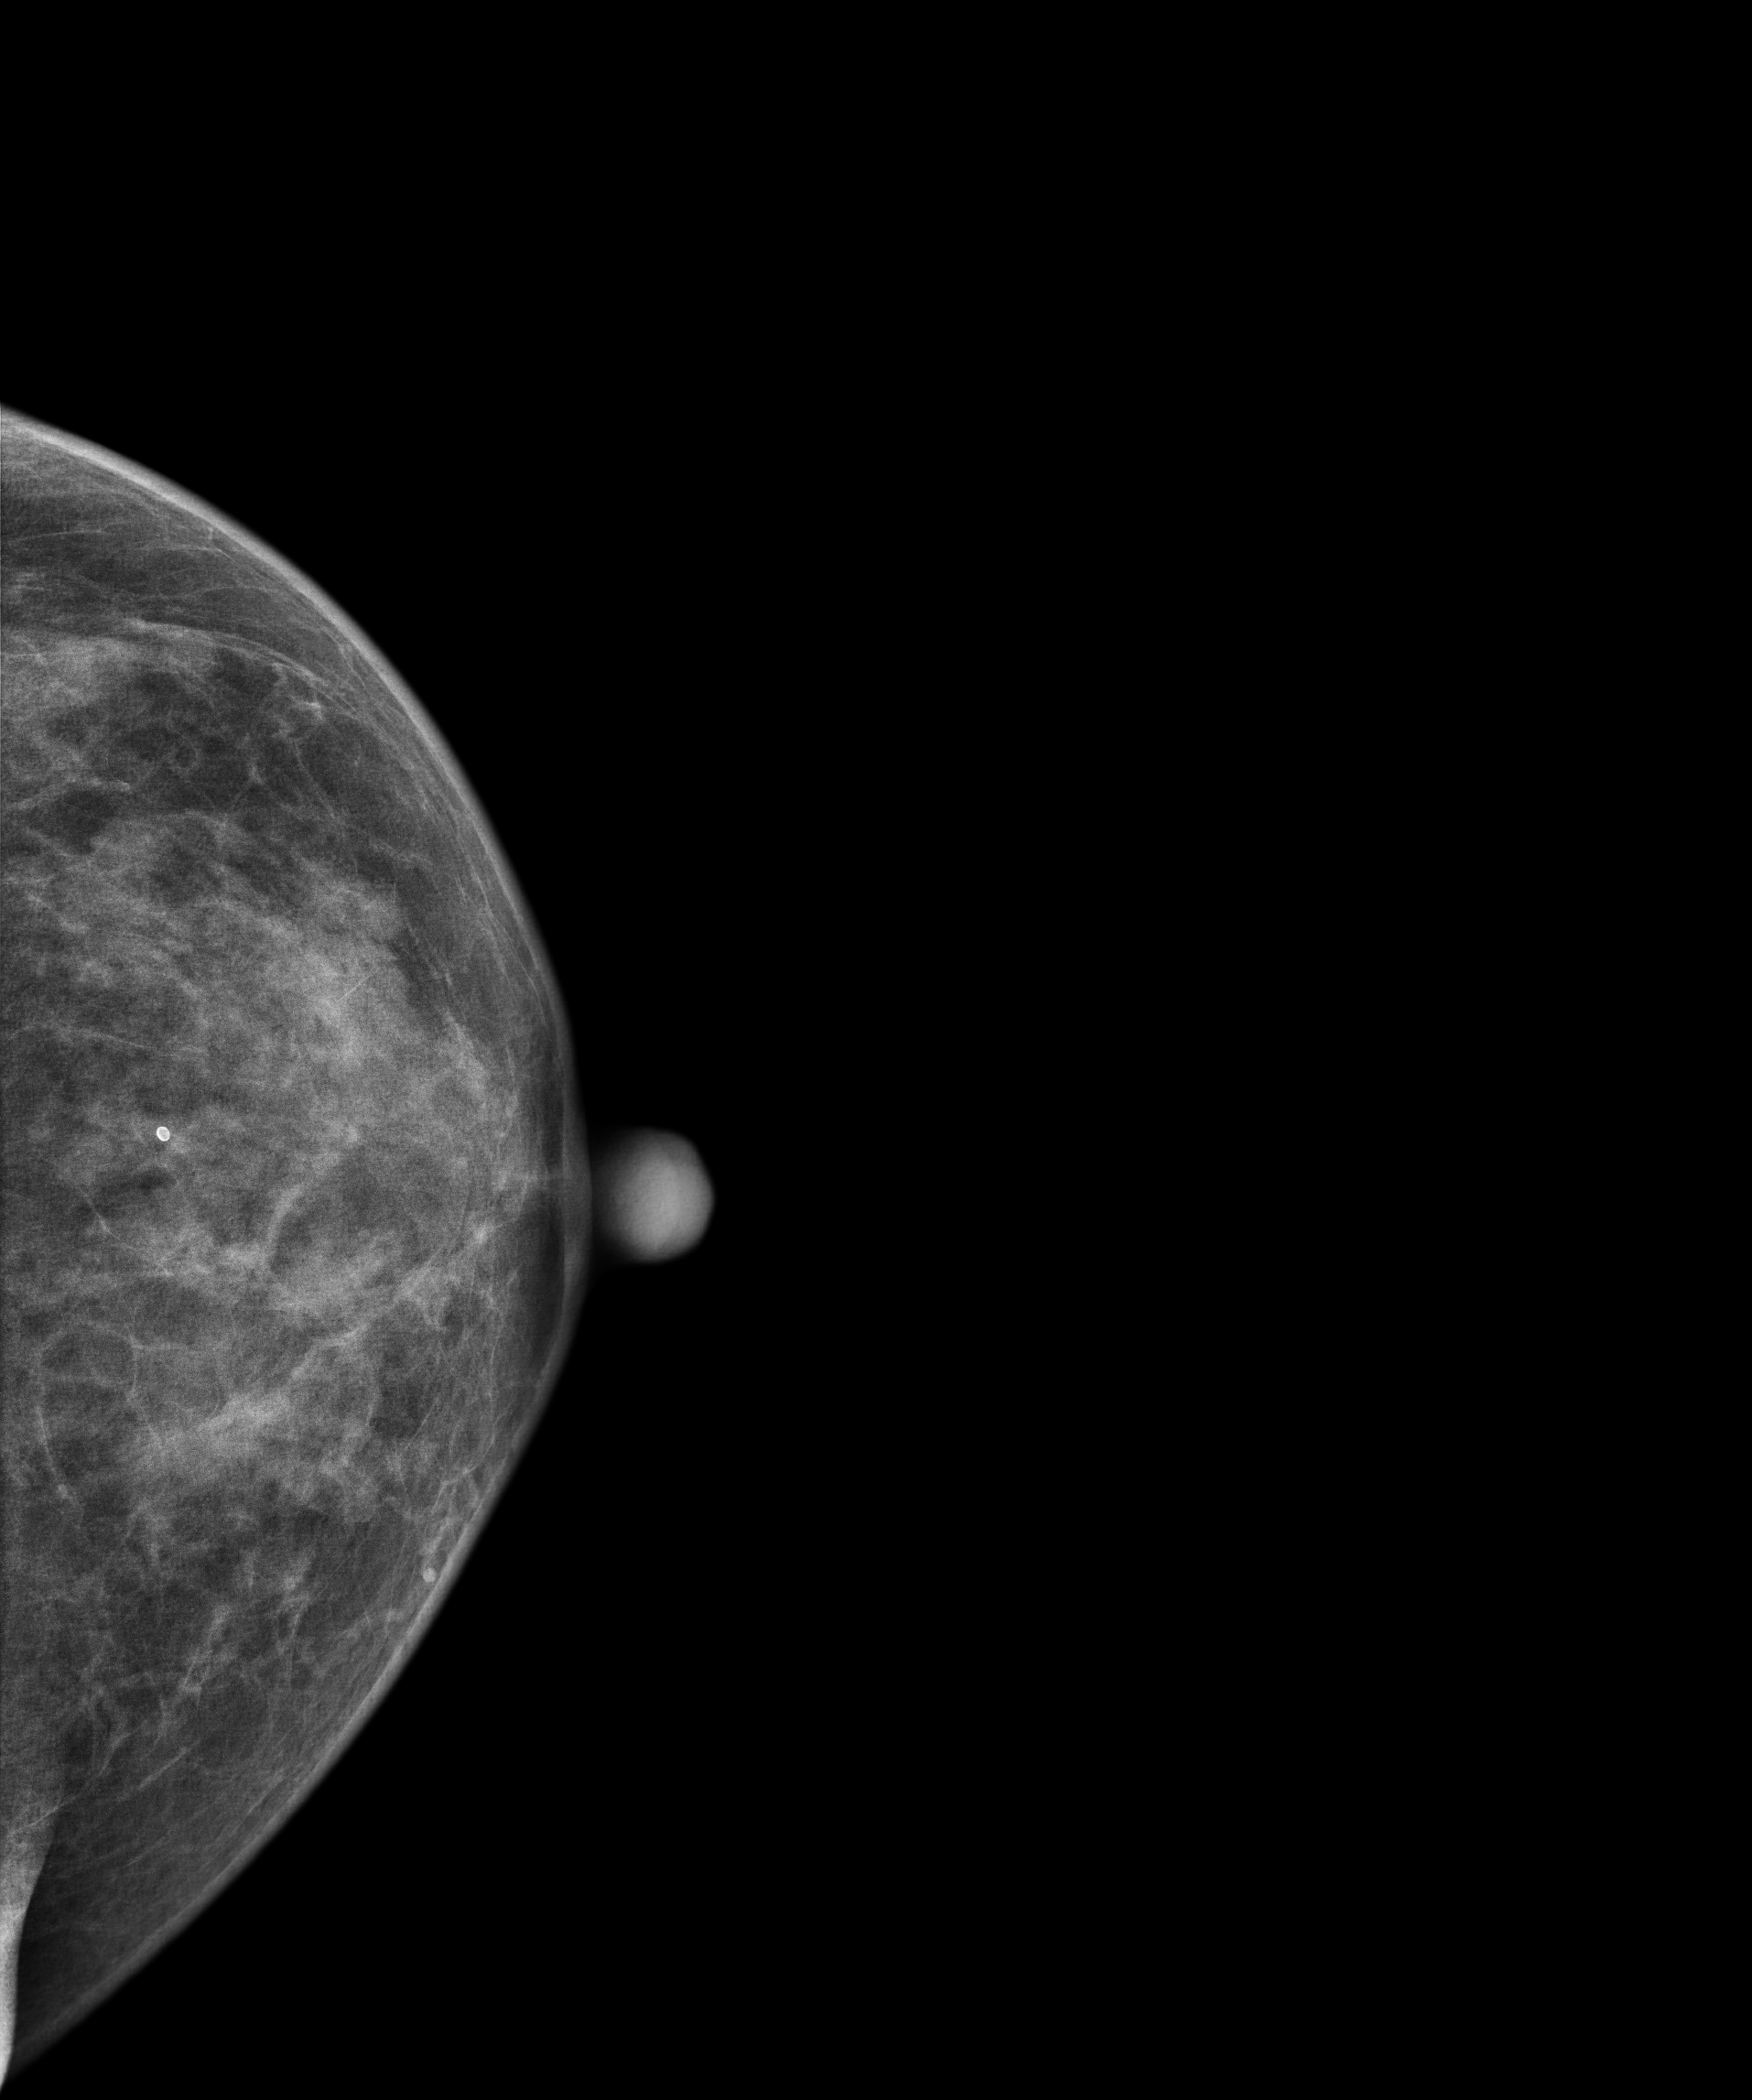
Mammogram, left breast, CC view. 45-year-old patient.
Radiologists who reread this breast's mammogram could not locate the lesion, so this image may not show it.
This breast has a mass, biopsy-proven benign.